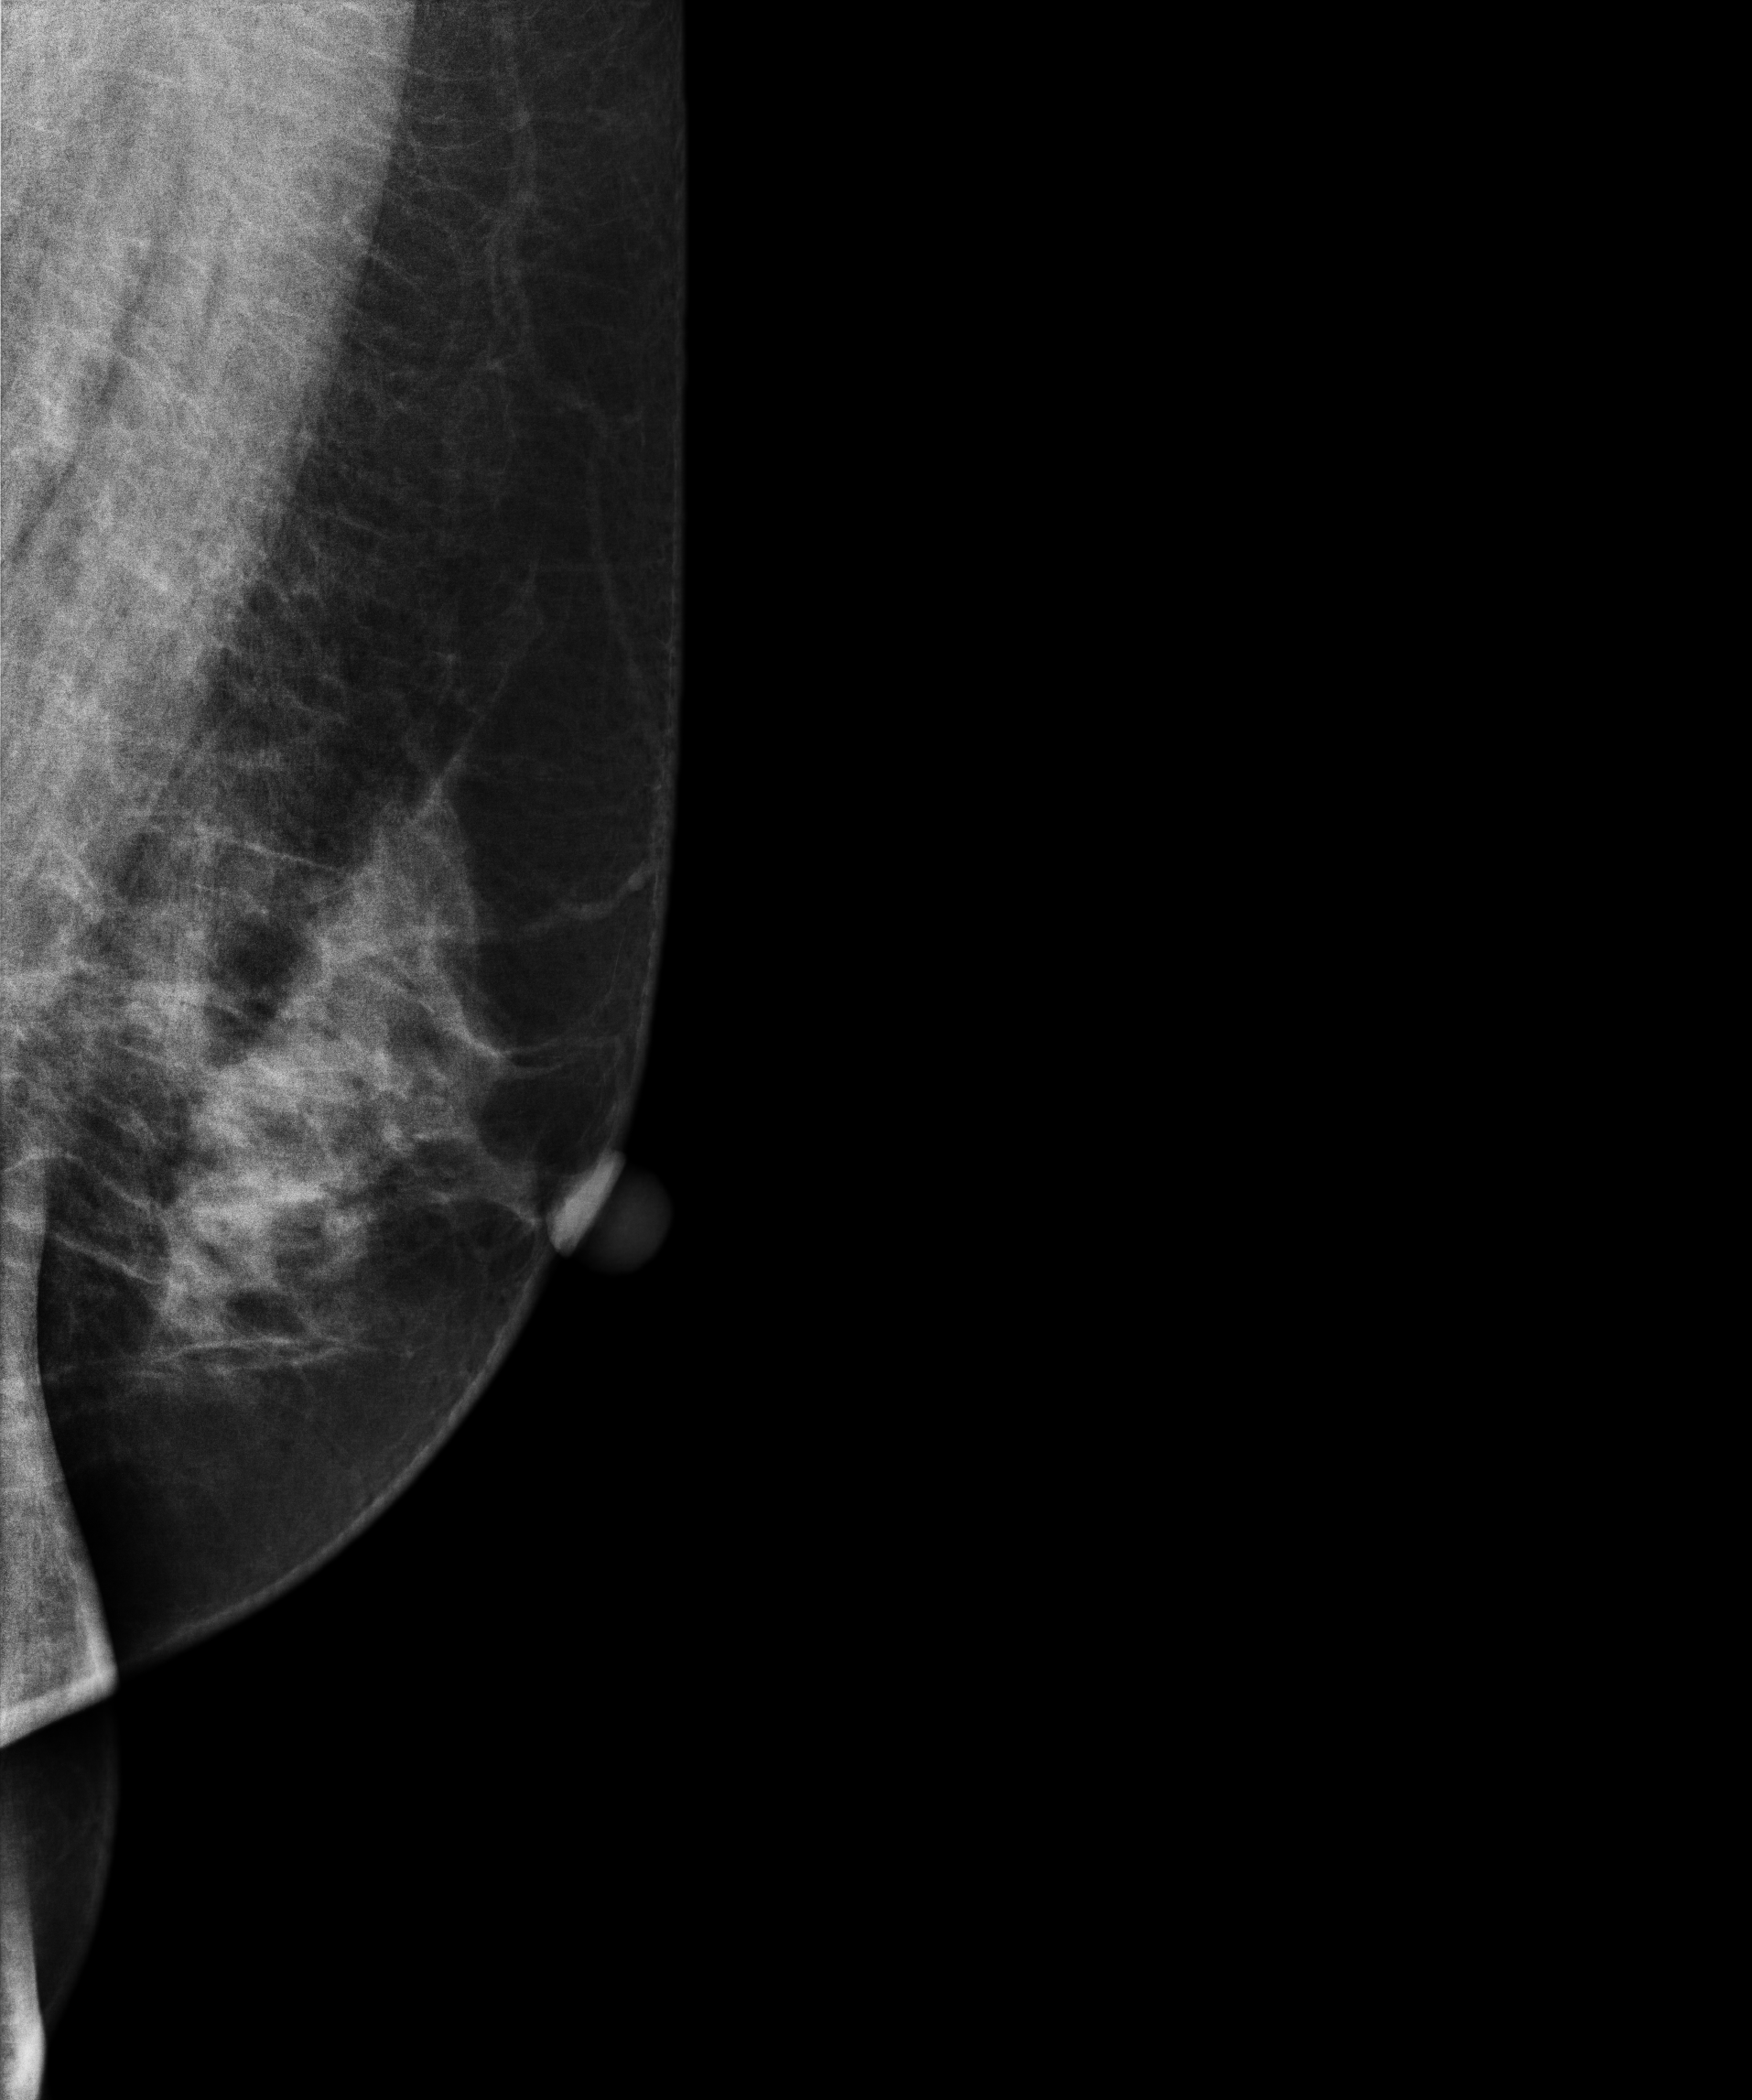
Mammogram, left breast, MLO view. 39 y/o patient.
Contralateral breast — no documented abnormality on this side.